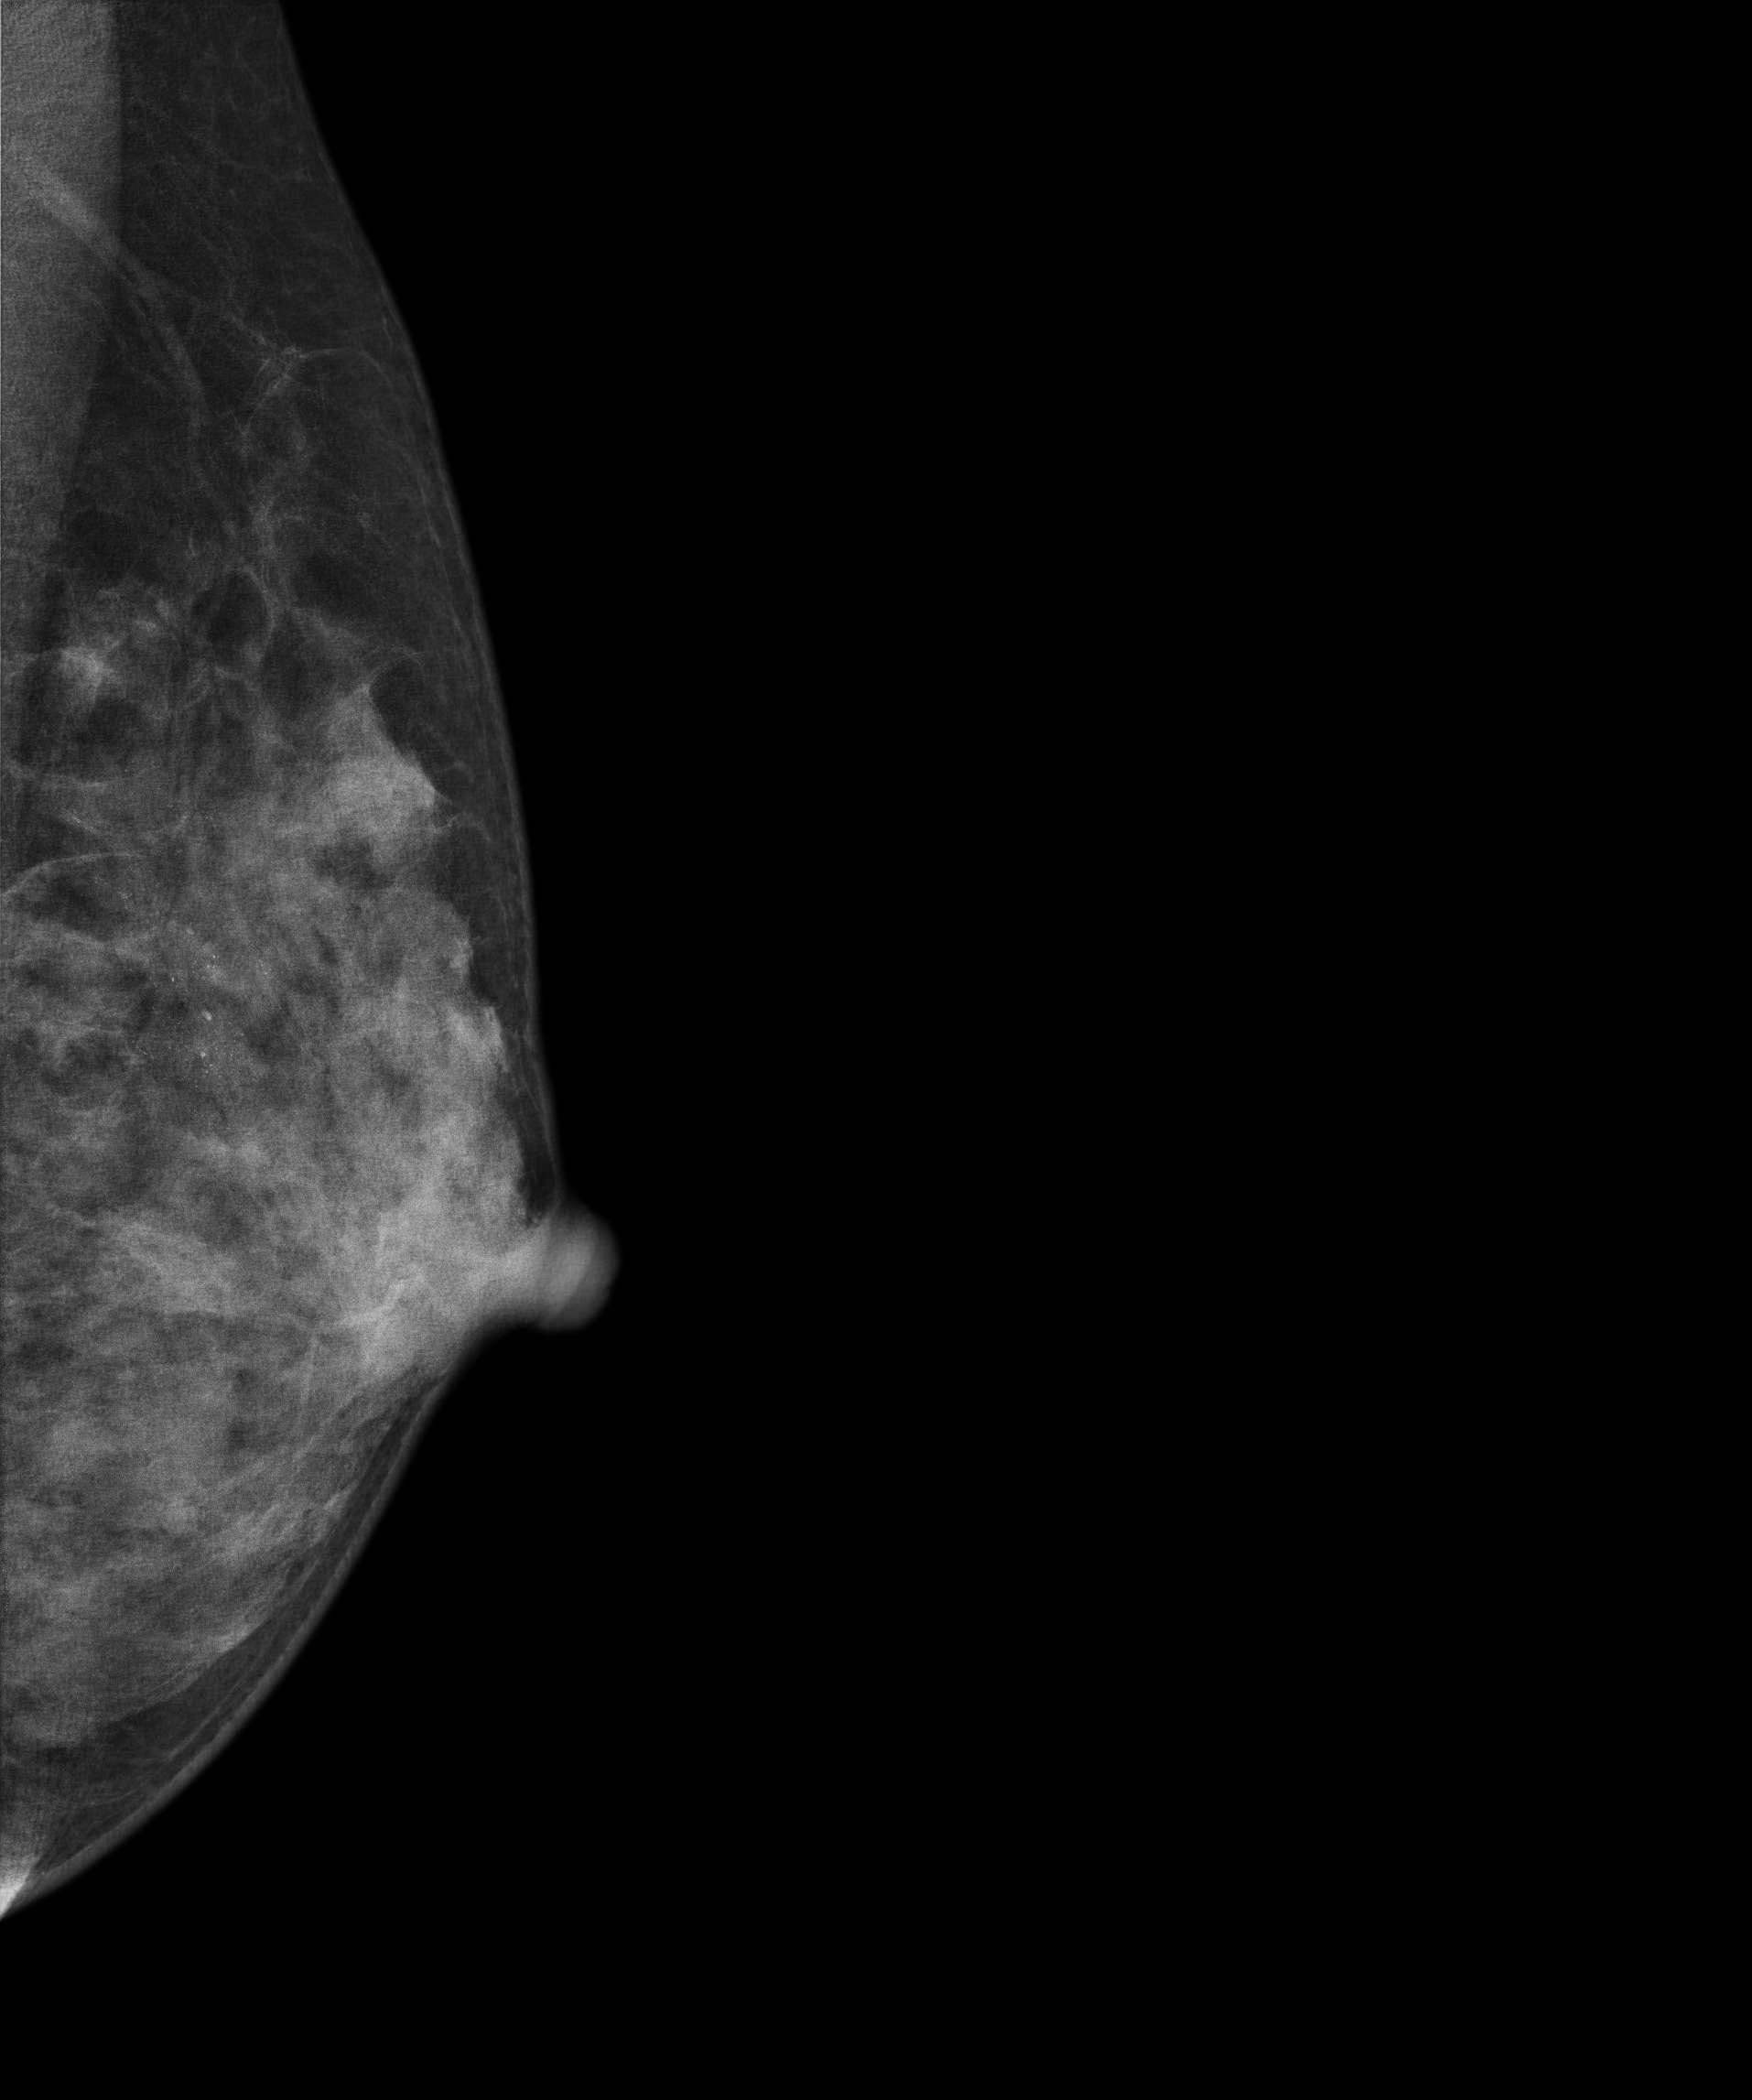
Digital mammography. Left breast, medio-lateral oblique projection. 45-year-old patient.
This breast has calcifications, biopsy-proven benign.